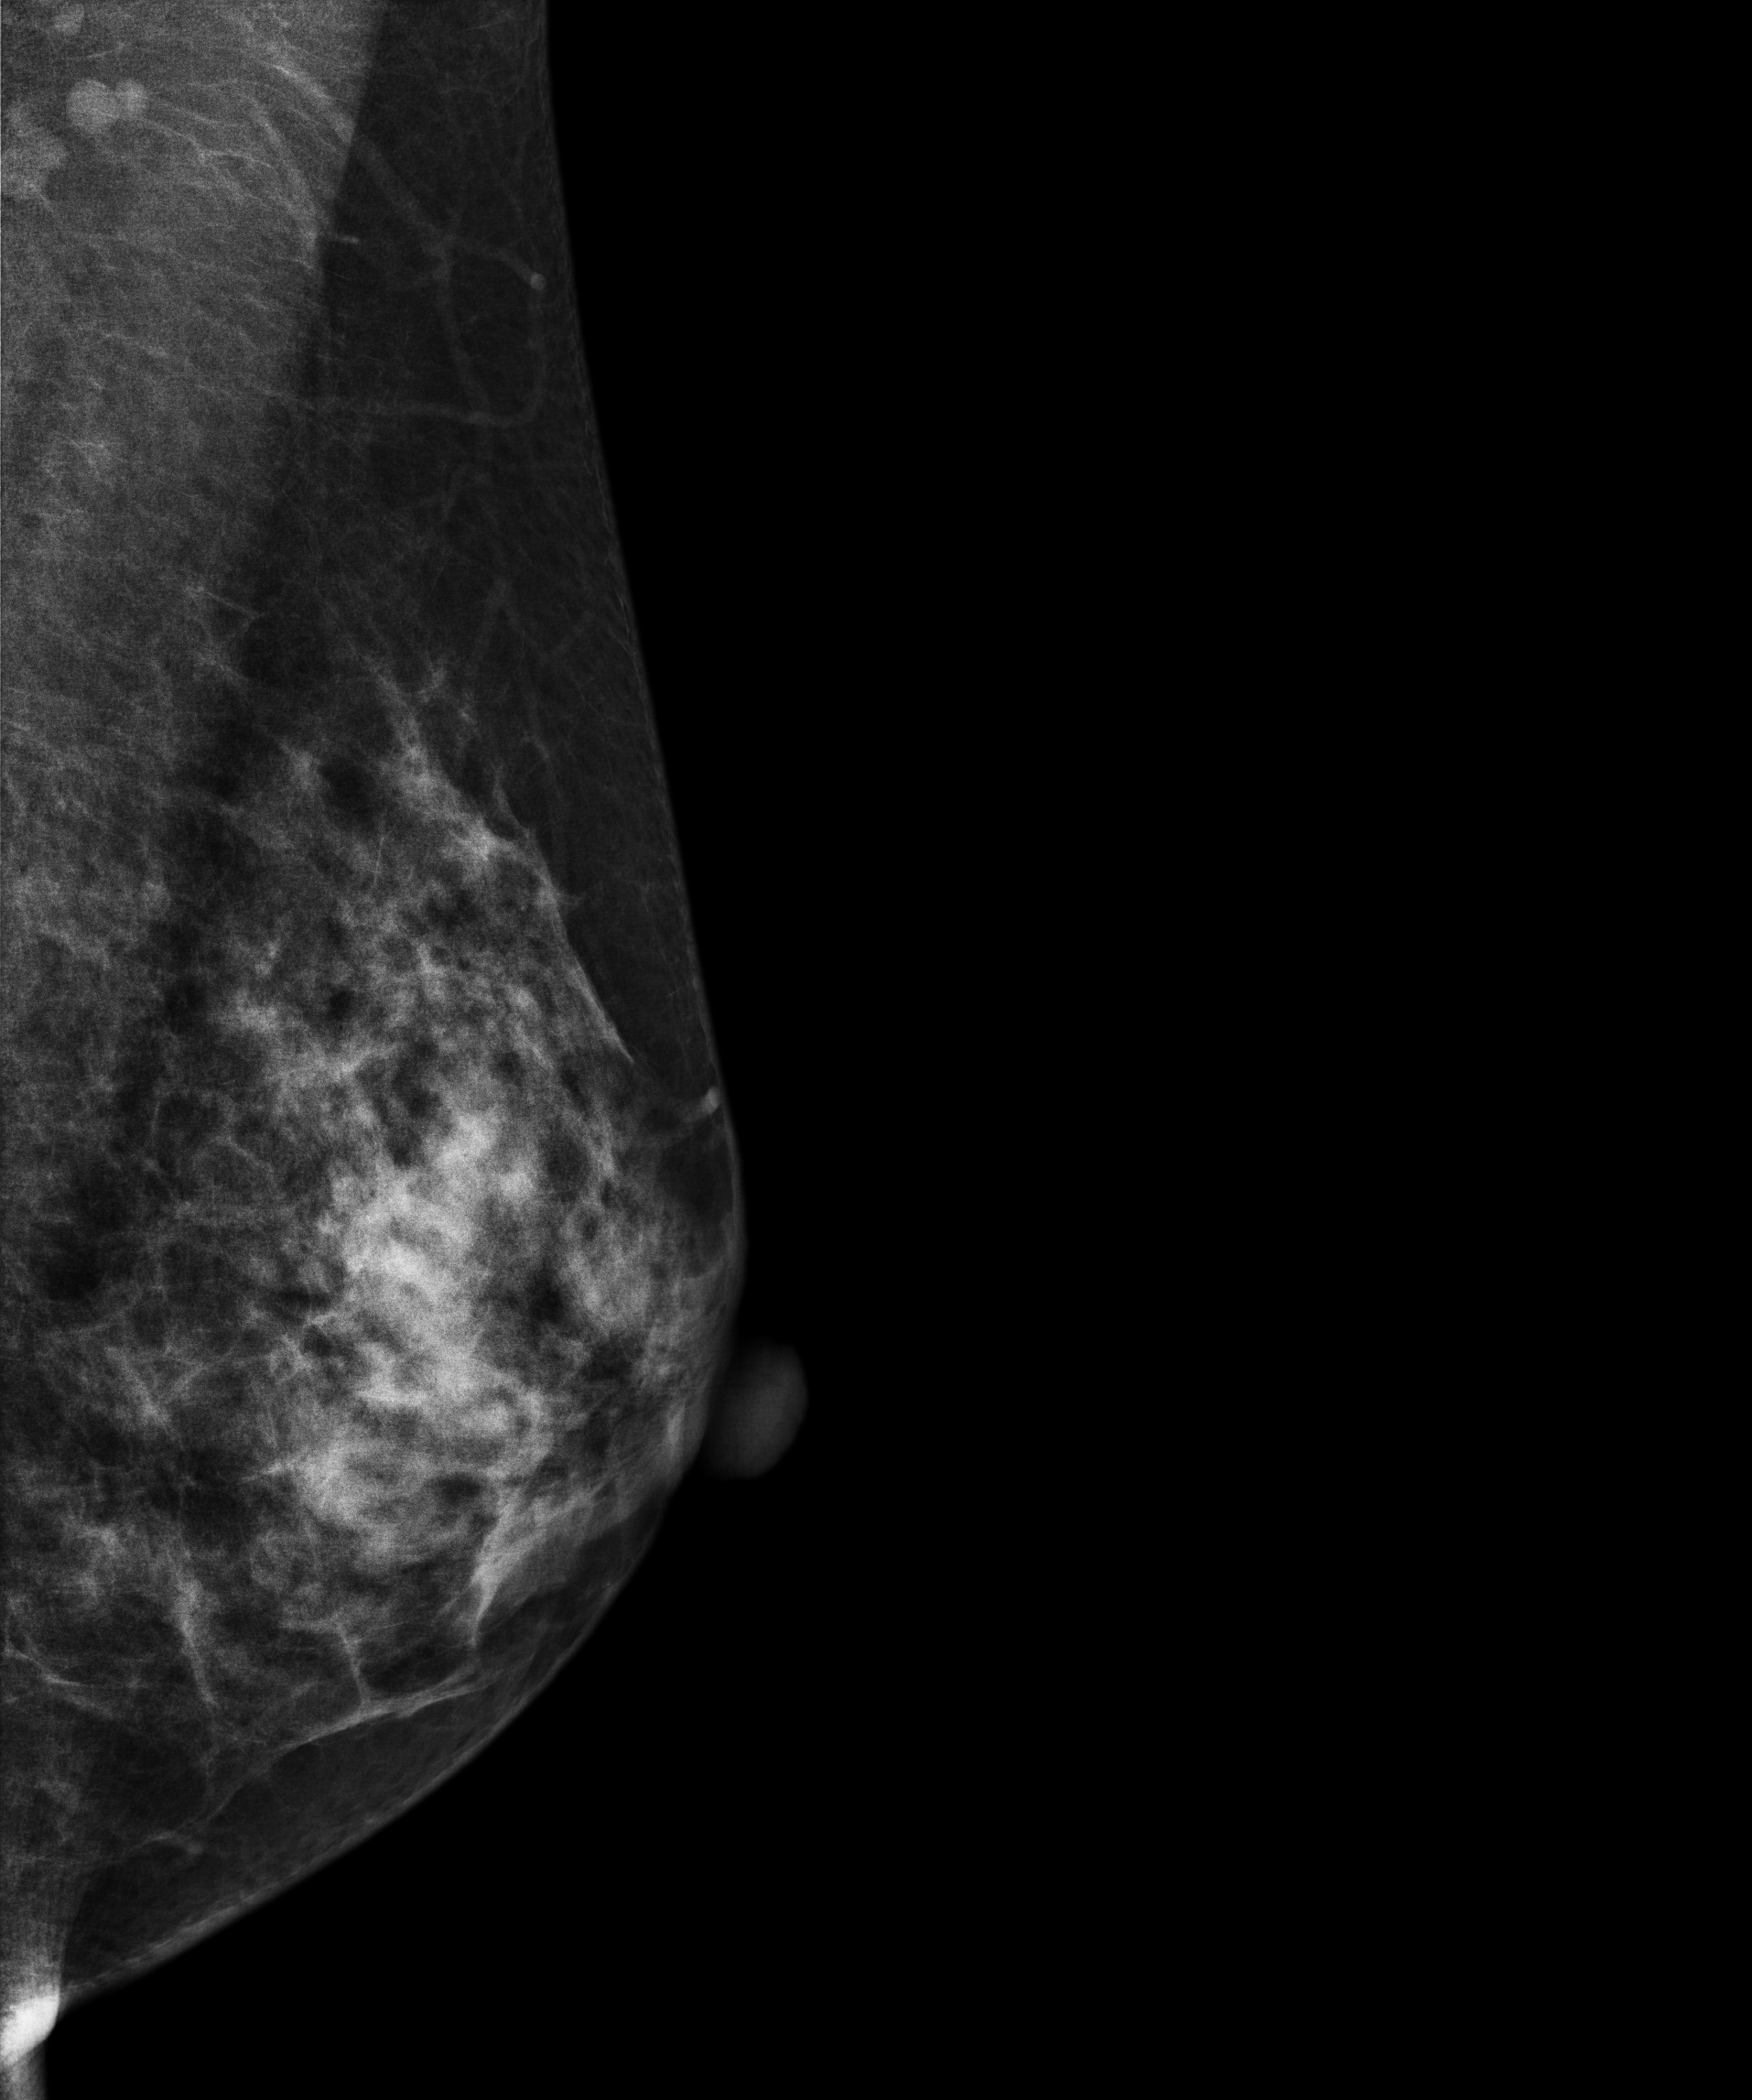
Digital mammography. Left breast, MLO projection. 38-year-old patient.
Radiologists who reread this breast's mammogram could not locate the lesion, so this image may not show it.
This breast has a mass, pathology-confirmed benign.